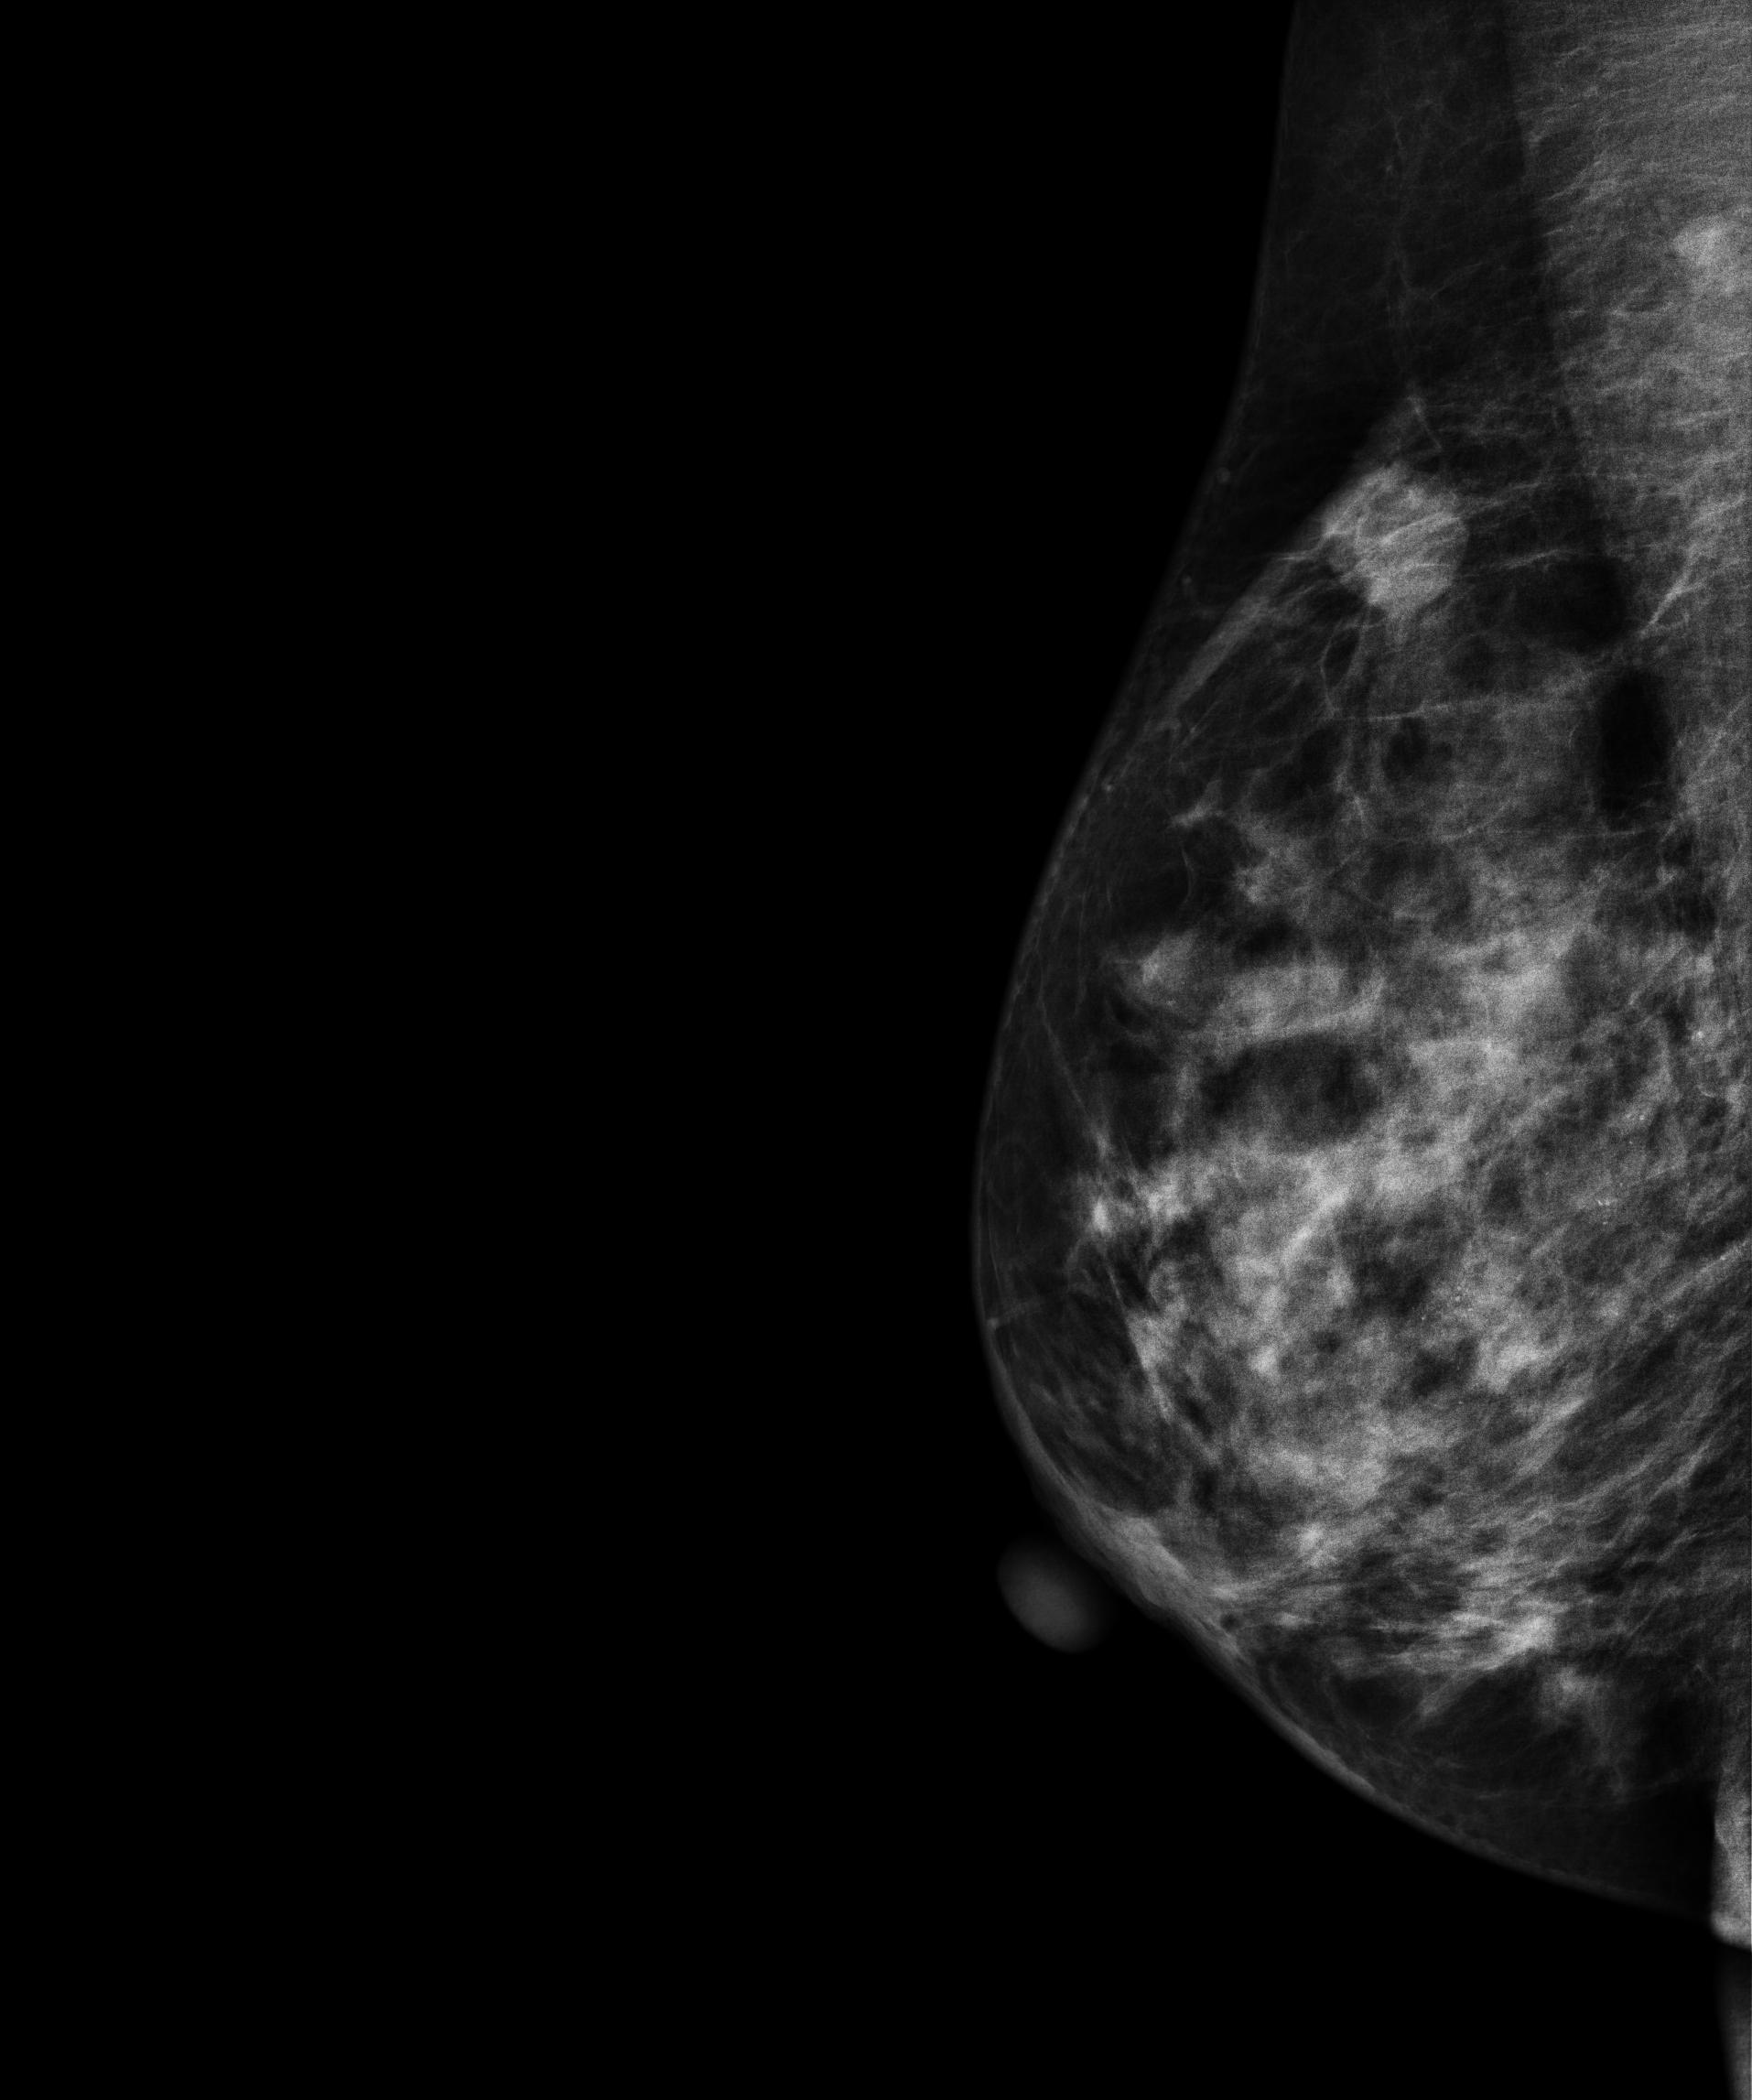
Mammogram — right medio-lateral oblique. 50-year-old patient.
This breast has a mass, pathology-confirmed malignant.